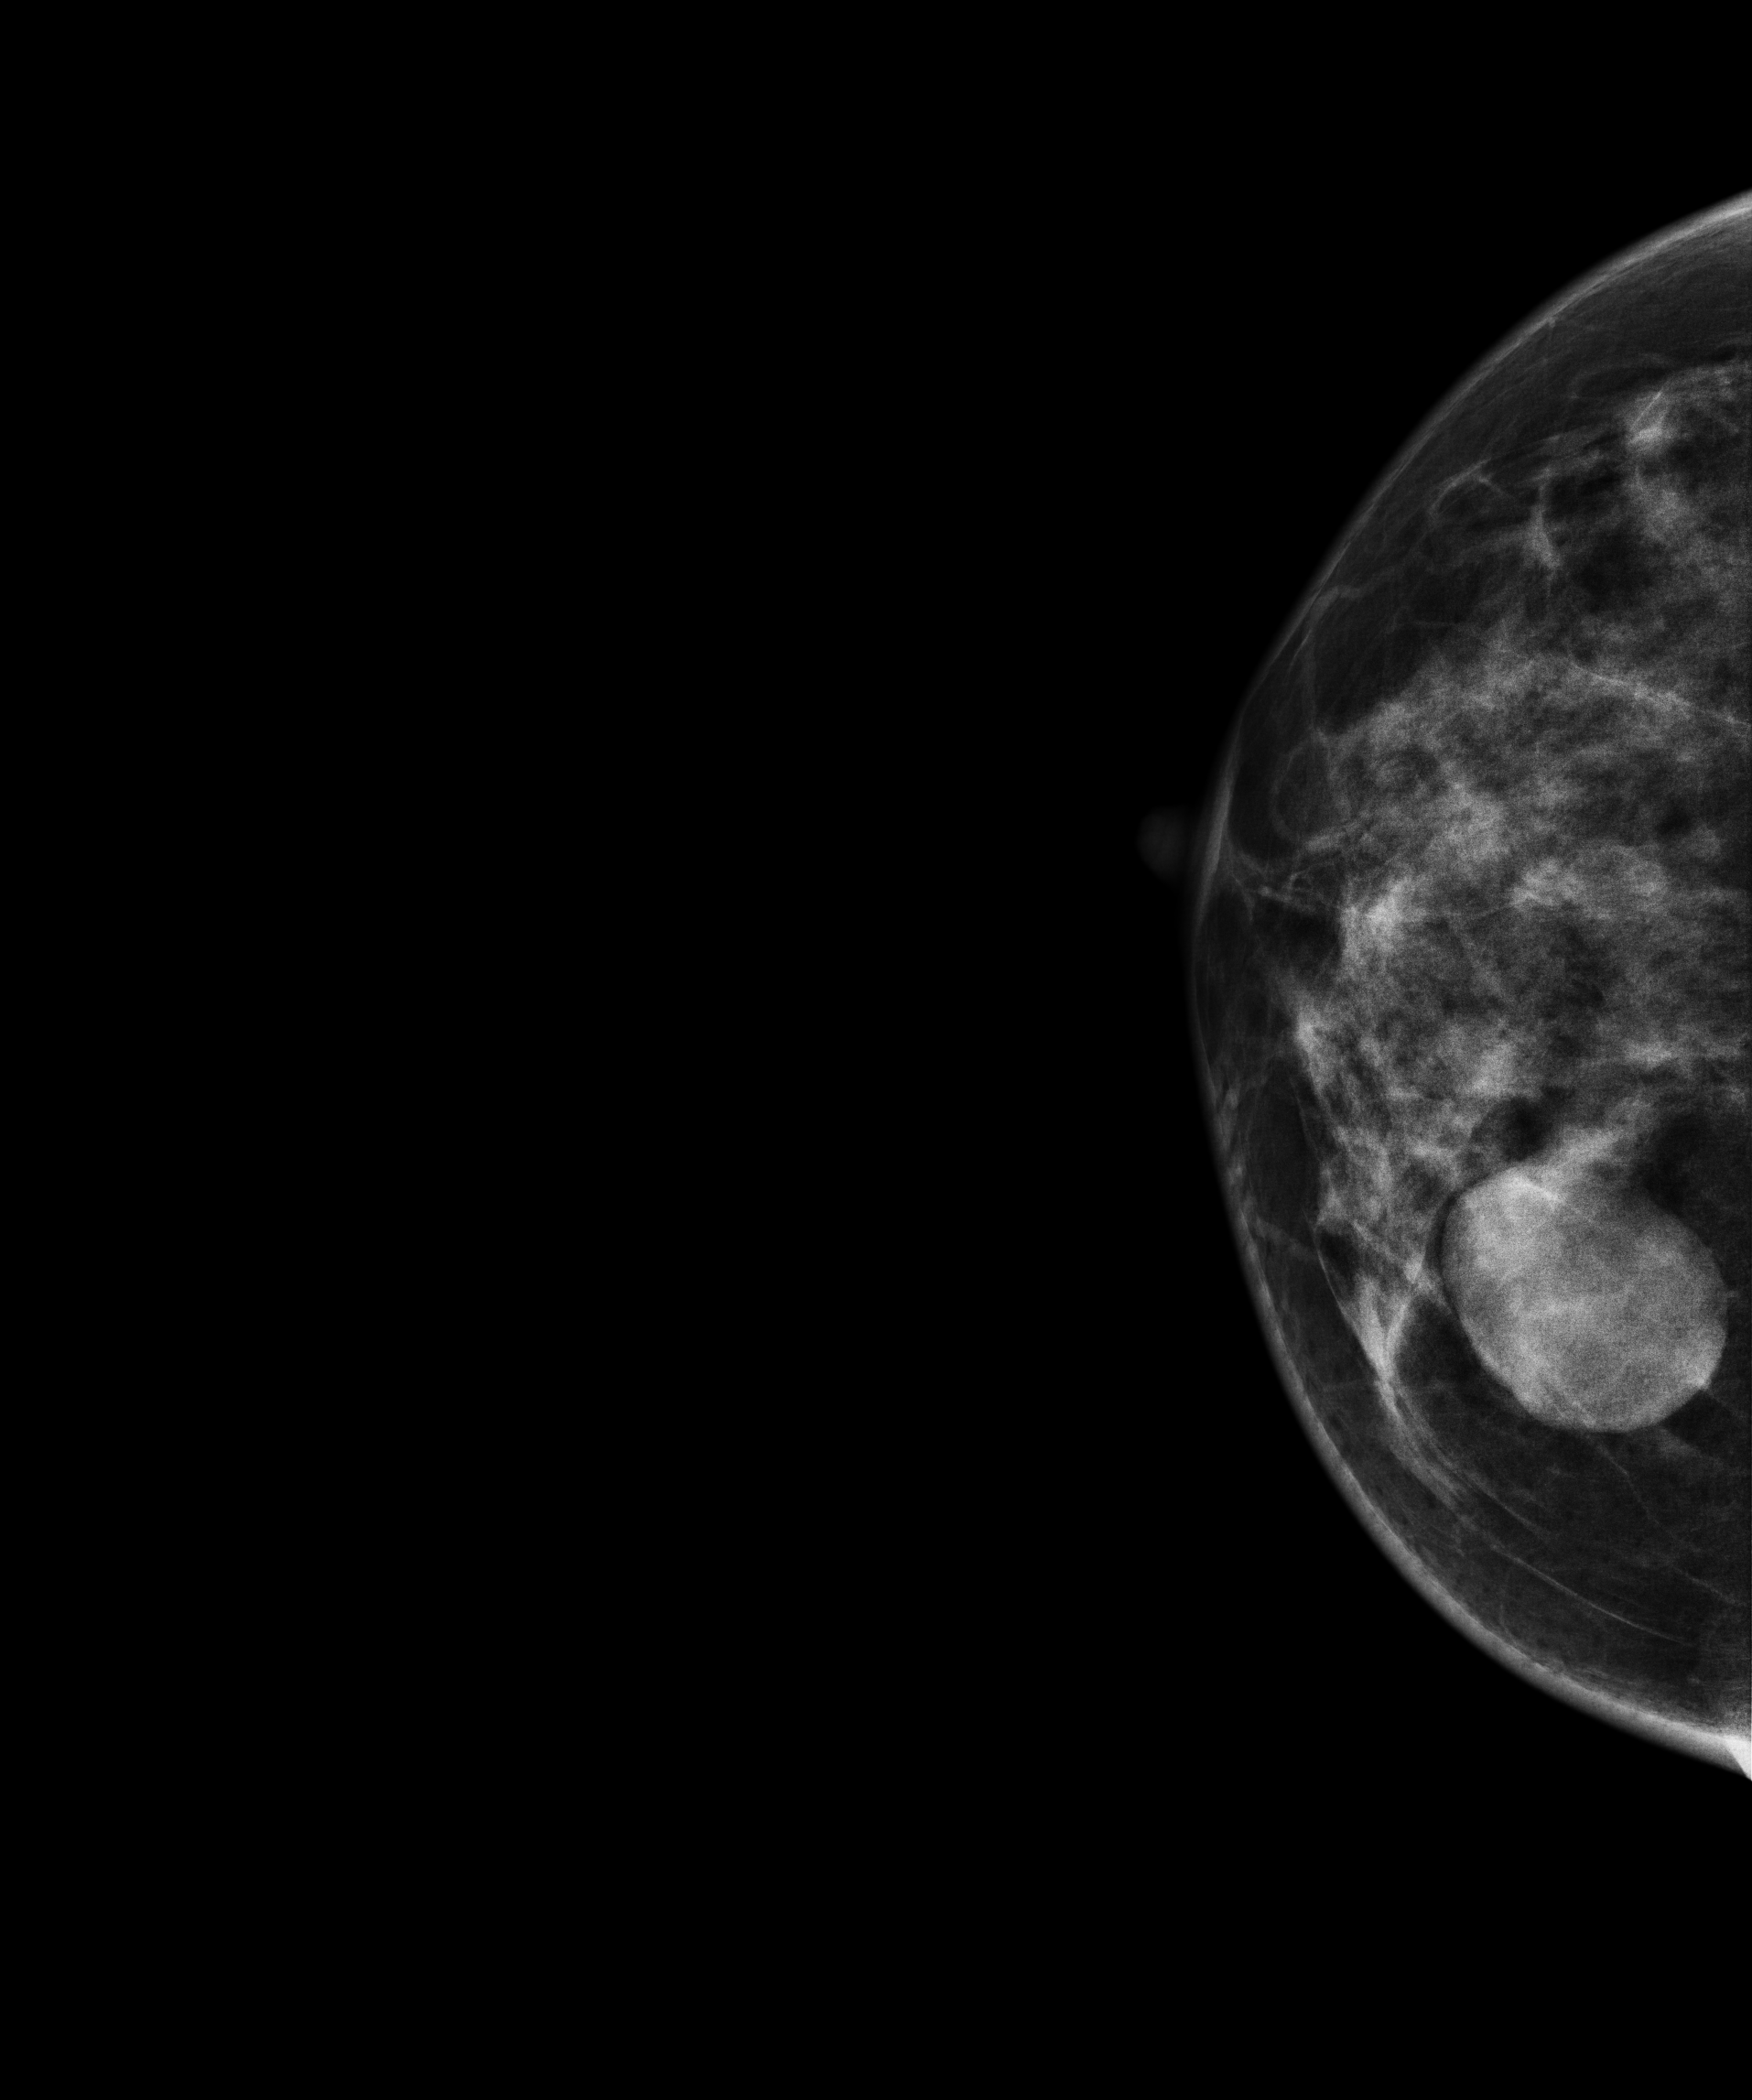
Cranio-caudal mammogram of the right breast. 46 y/o patient.
This breast has a mass, pathology-confirmed benign.